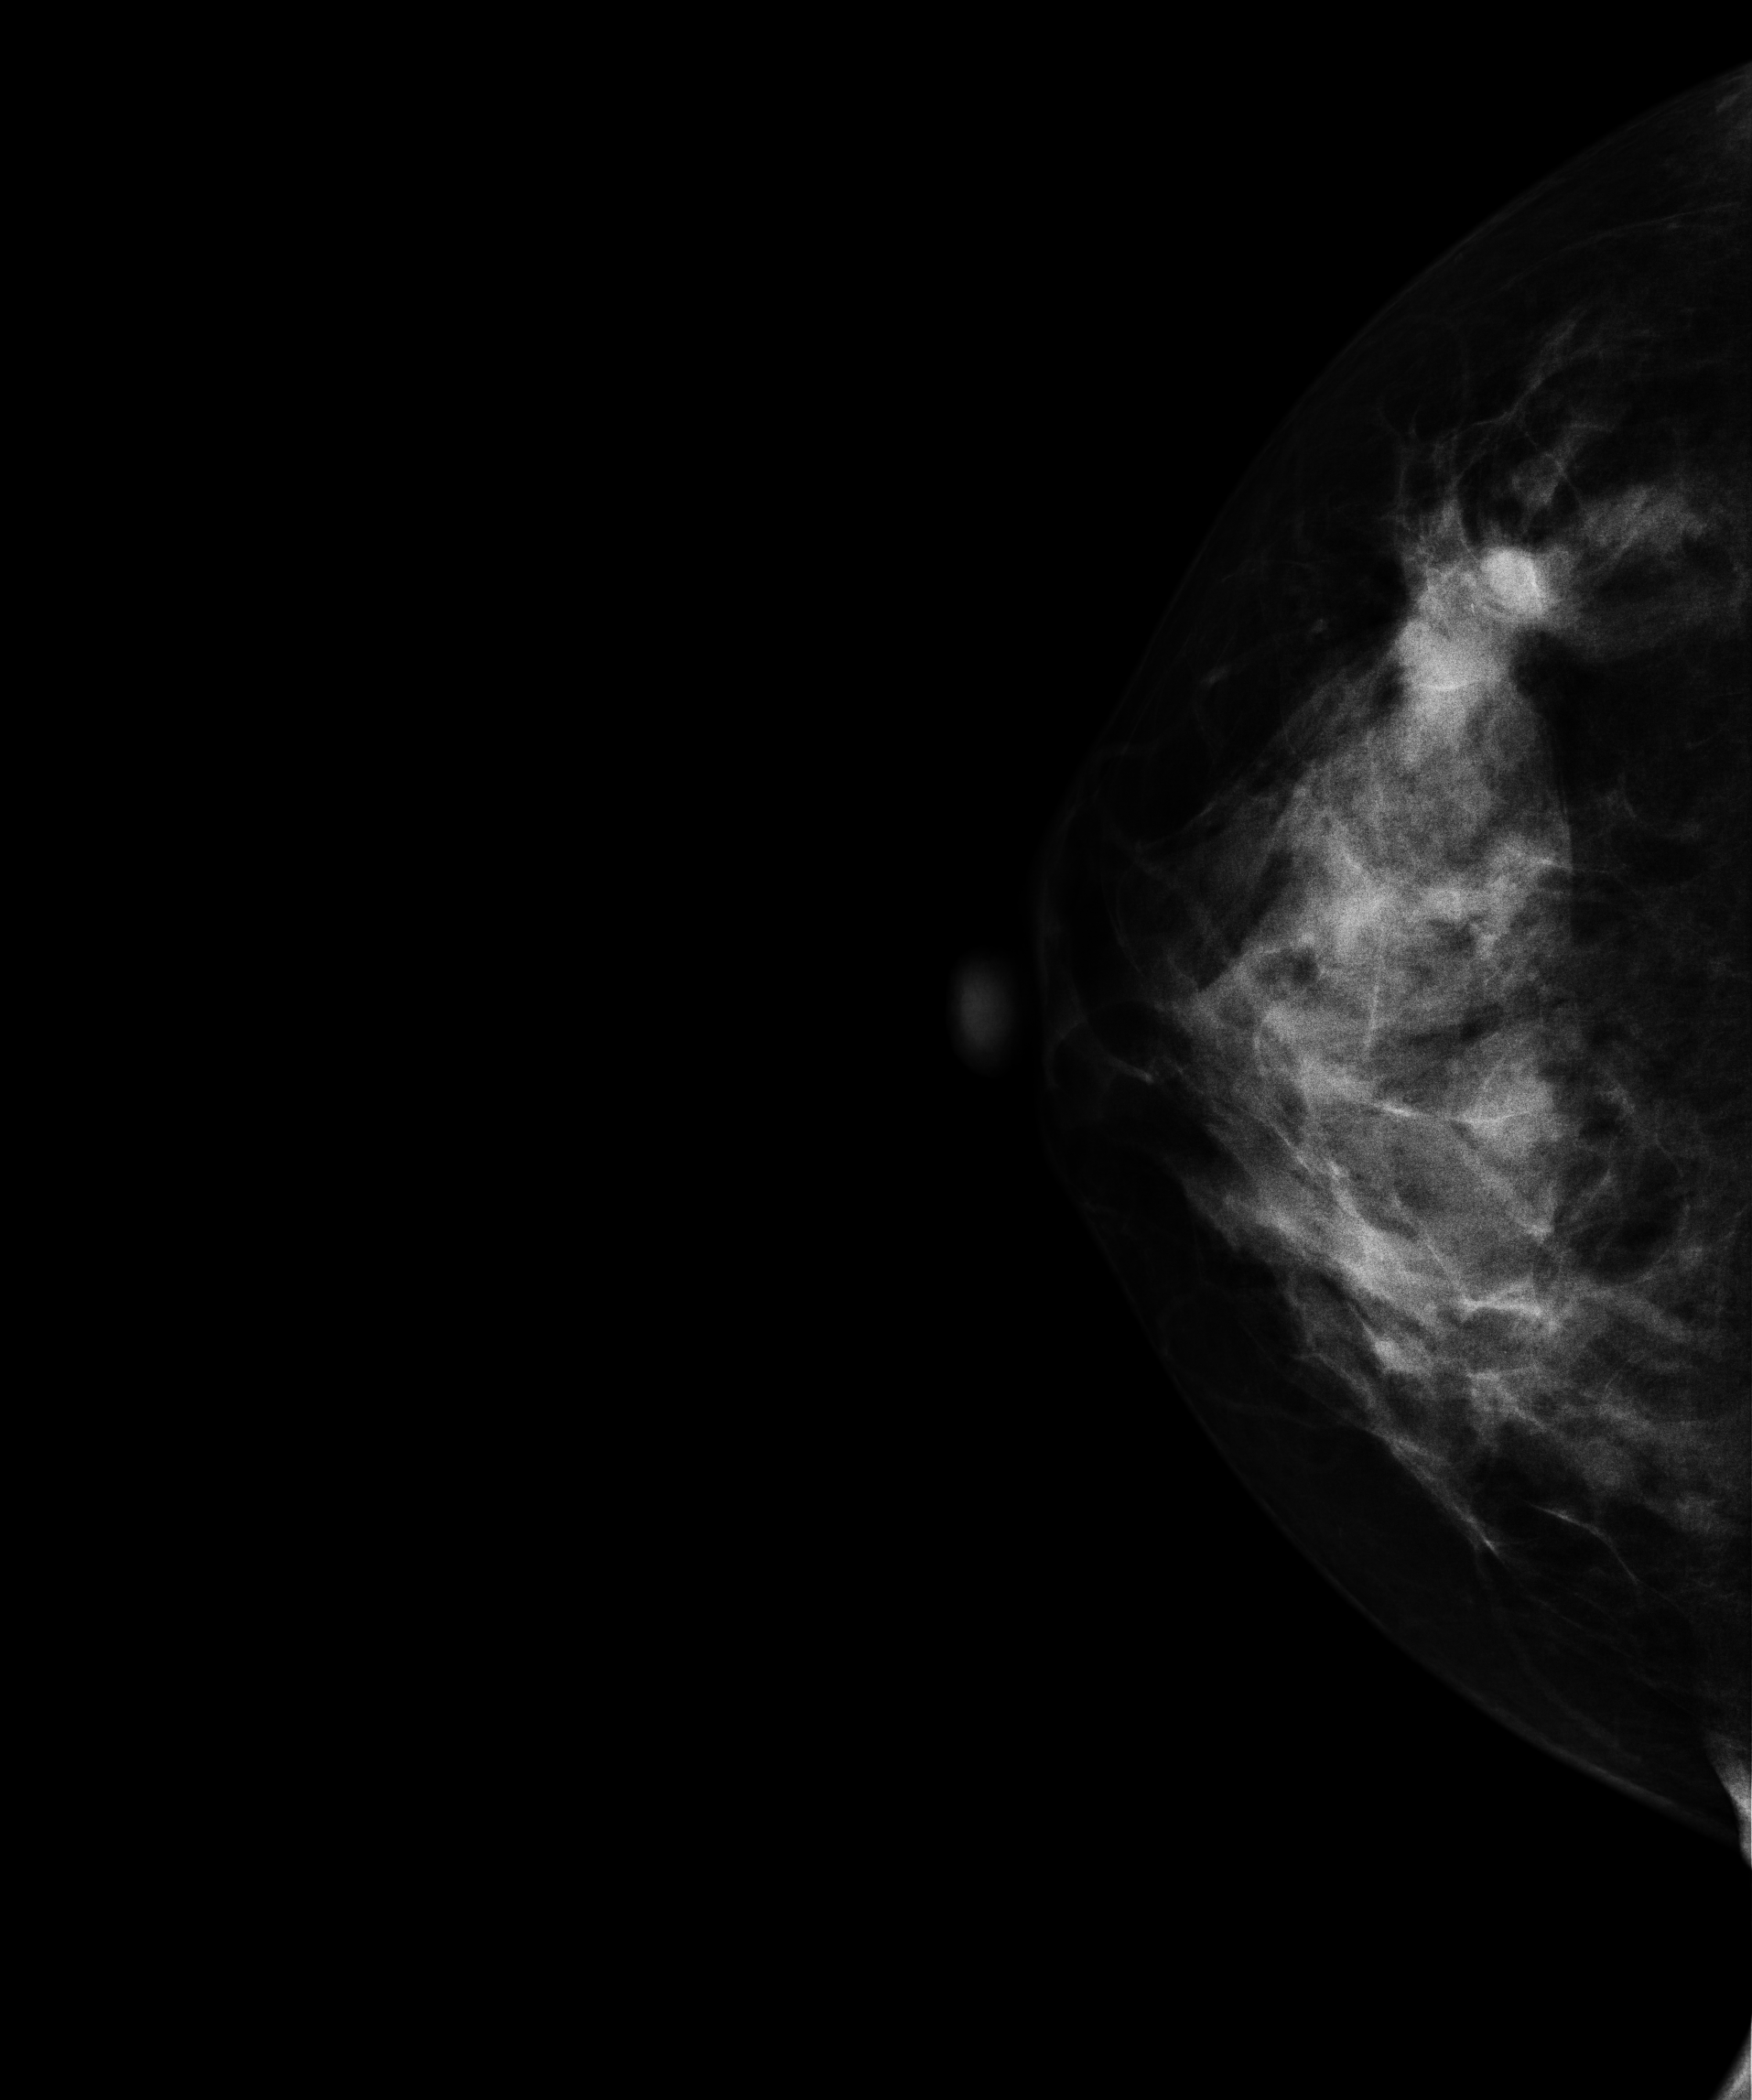
Digital mammography. Right breast, cranio-caudal projection. Patient age 47.
This breast has a mass, biopsy-proven malignant. Molecular subtype: luminal B.